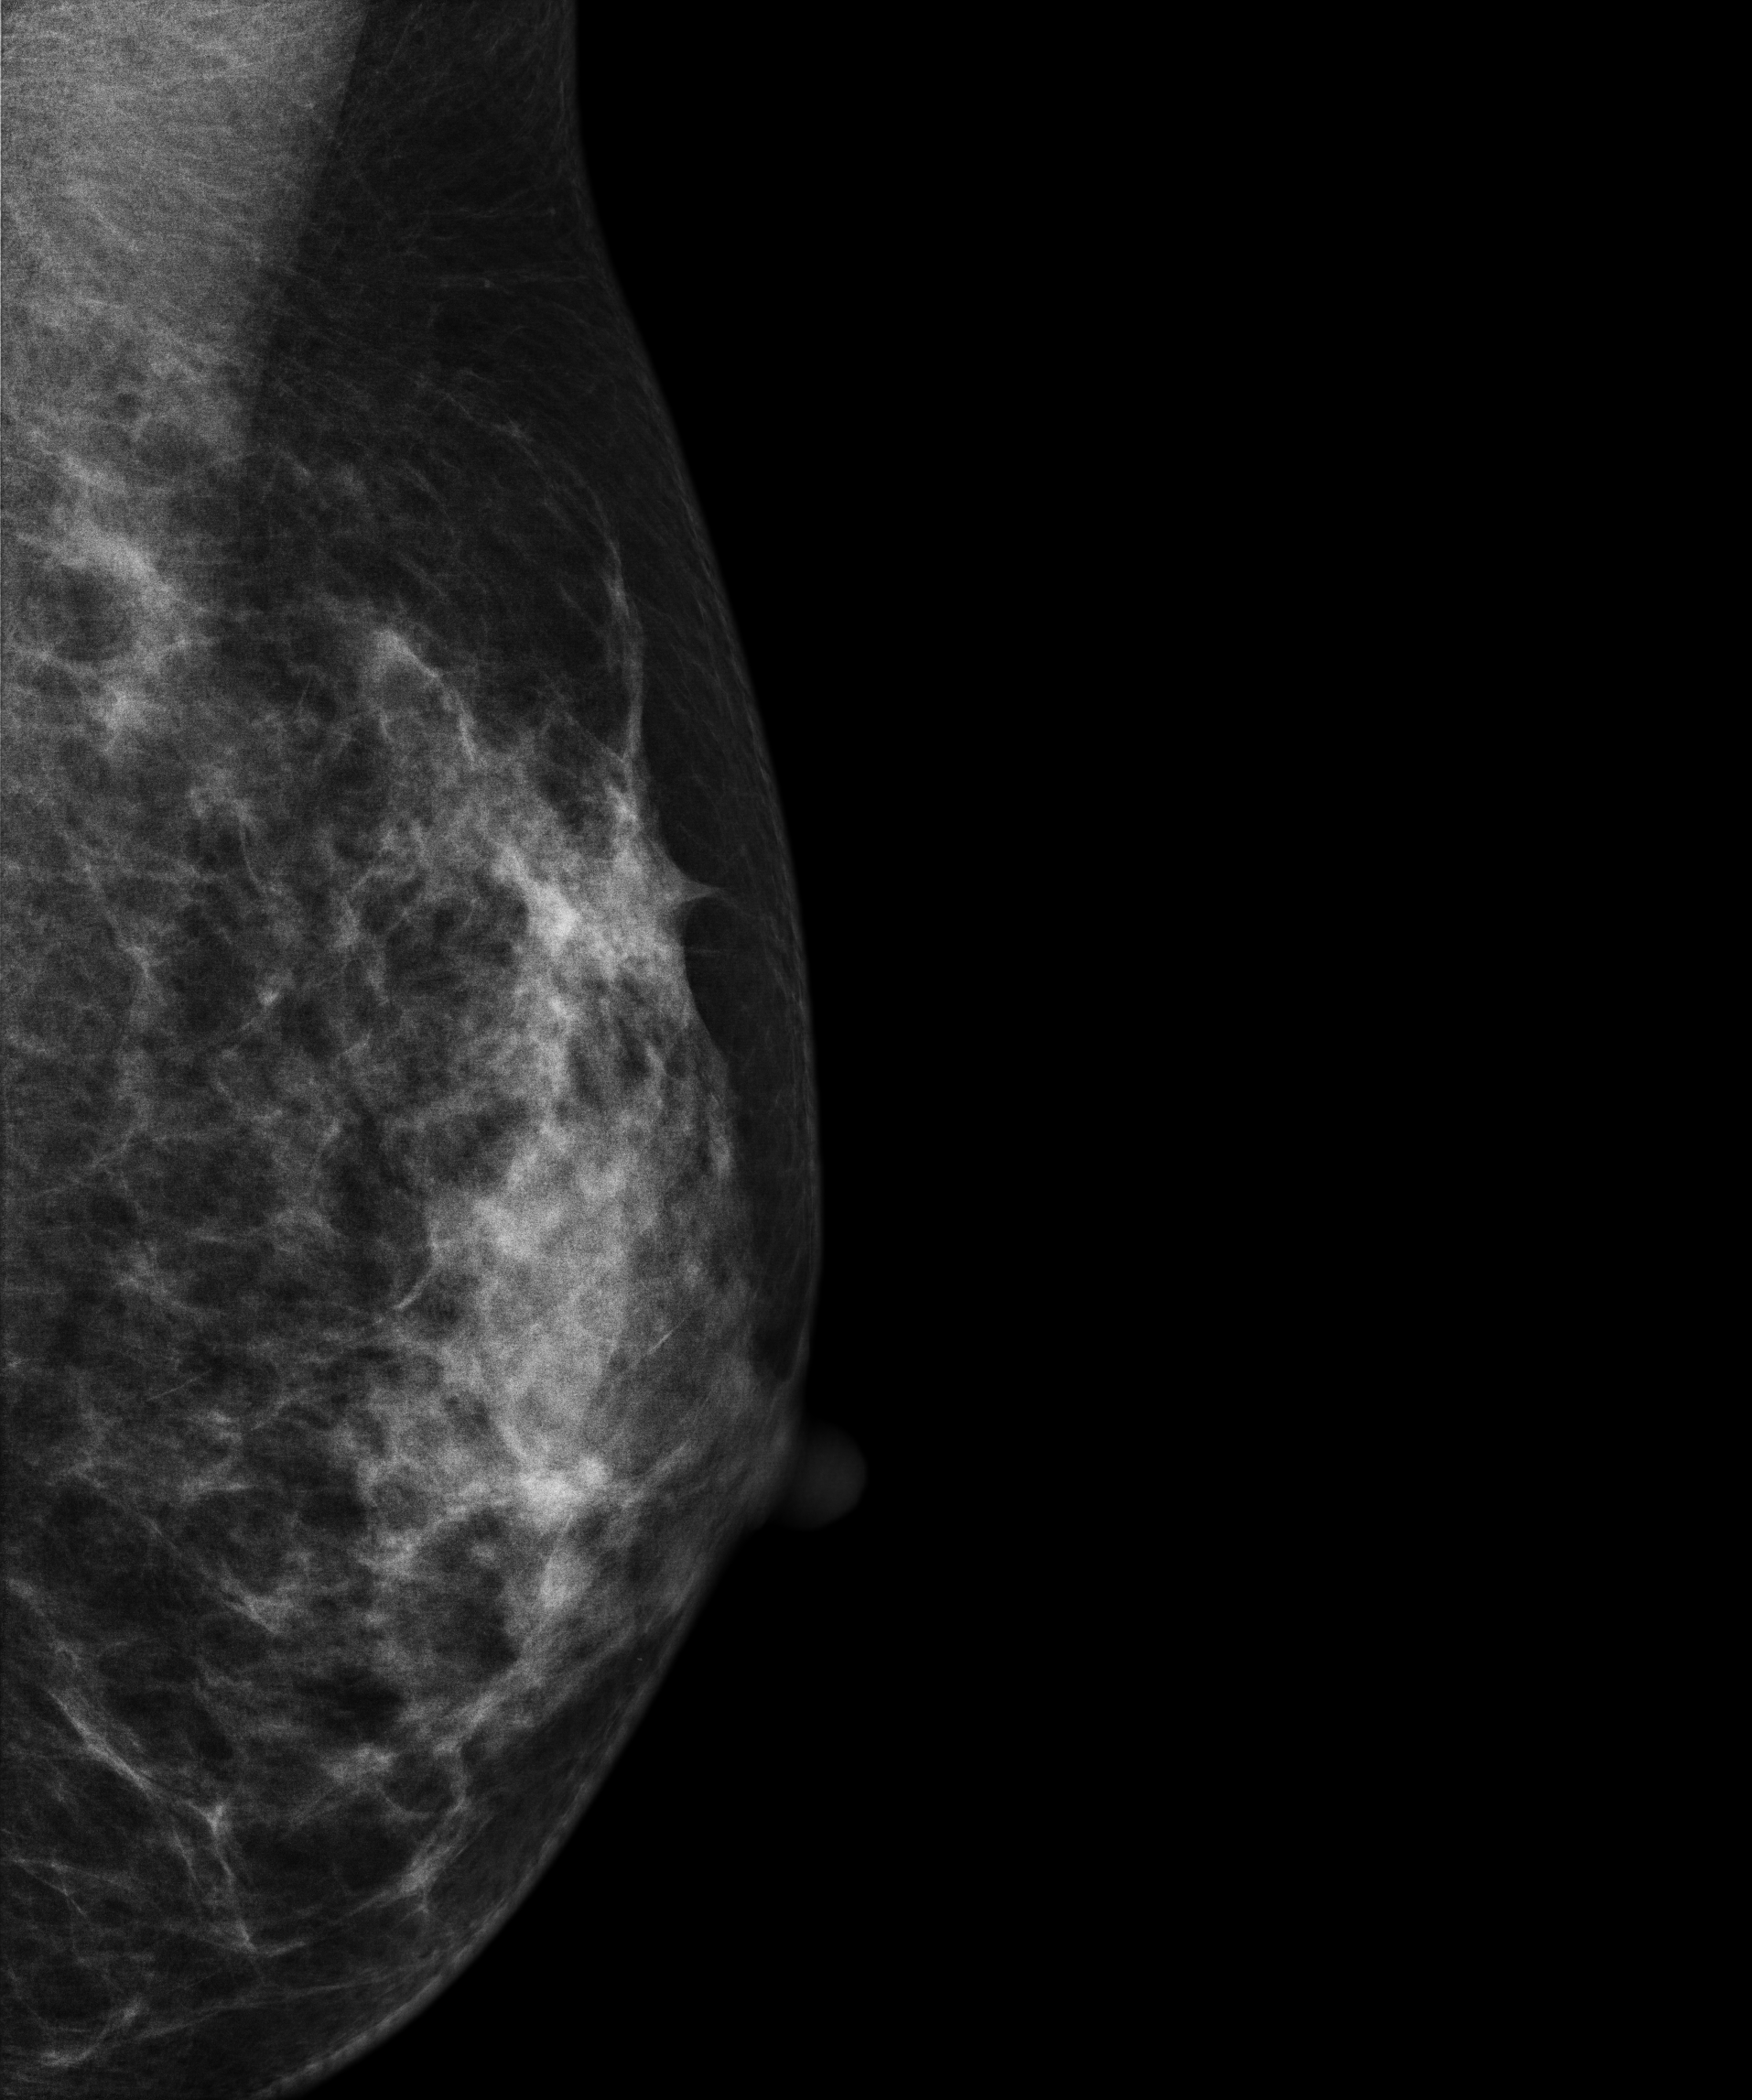
Left-breast mammogram, MLO. 29-year-old patient.
Contralateral breast — no documented abnormality on this side.